Digital mammography. Left breast, MLO projection. 44-year-old patient.
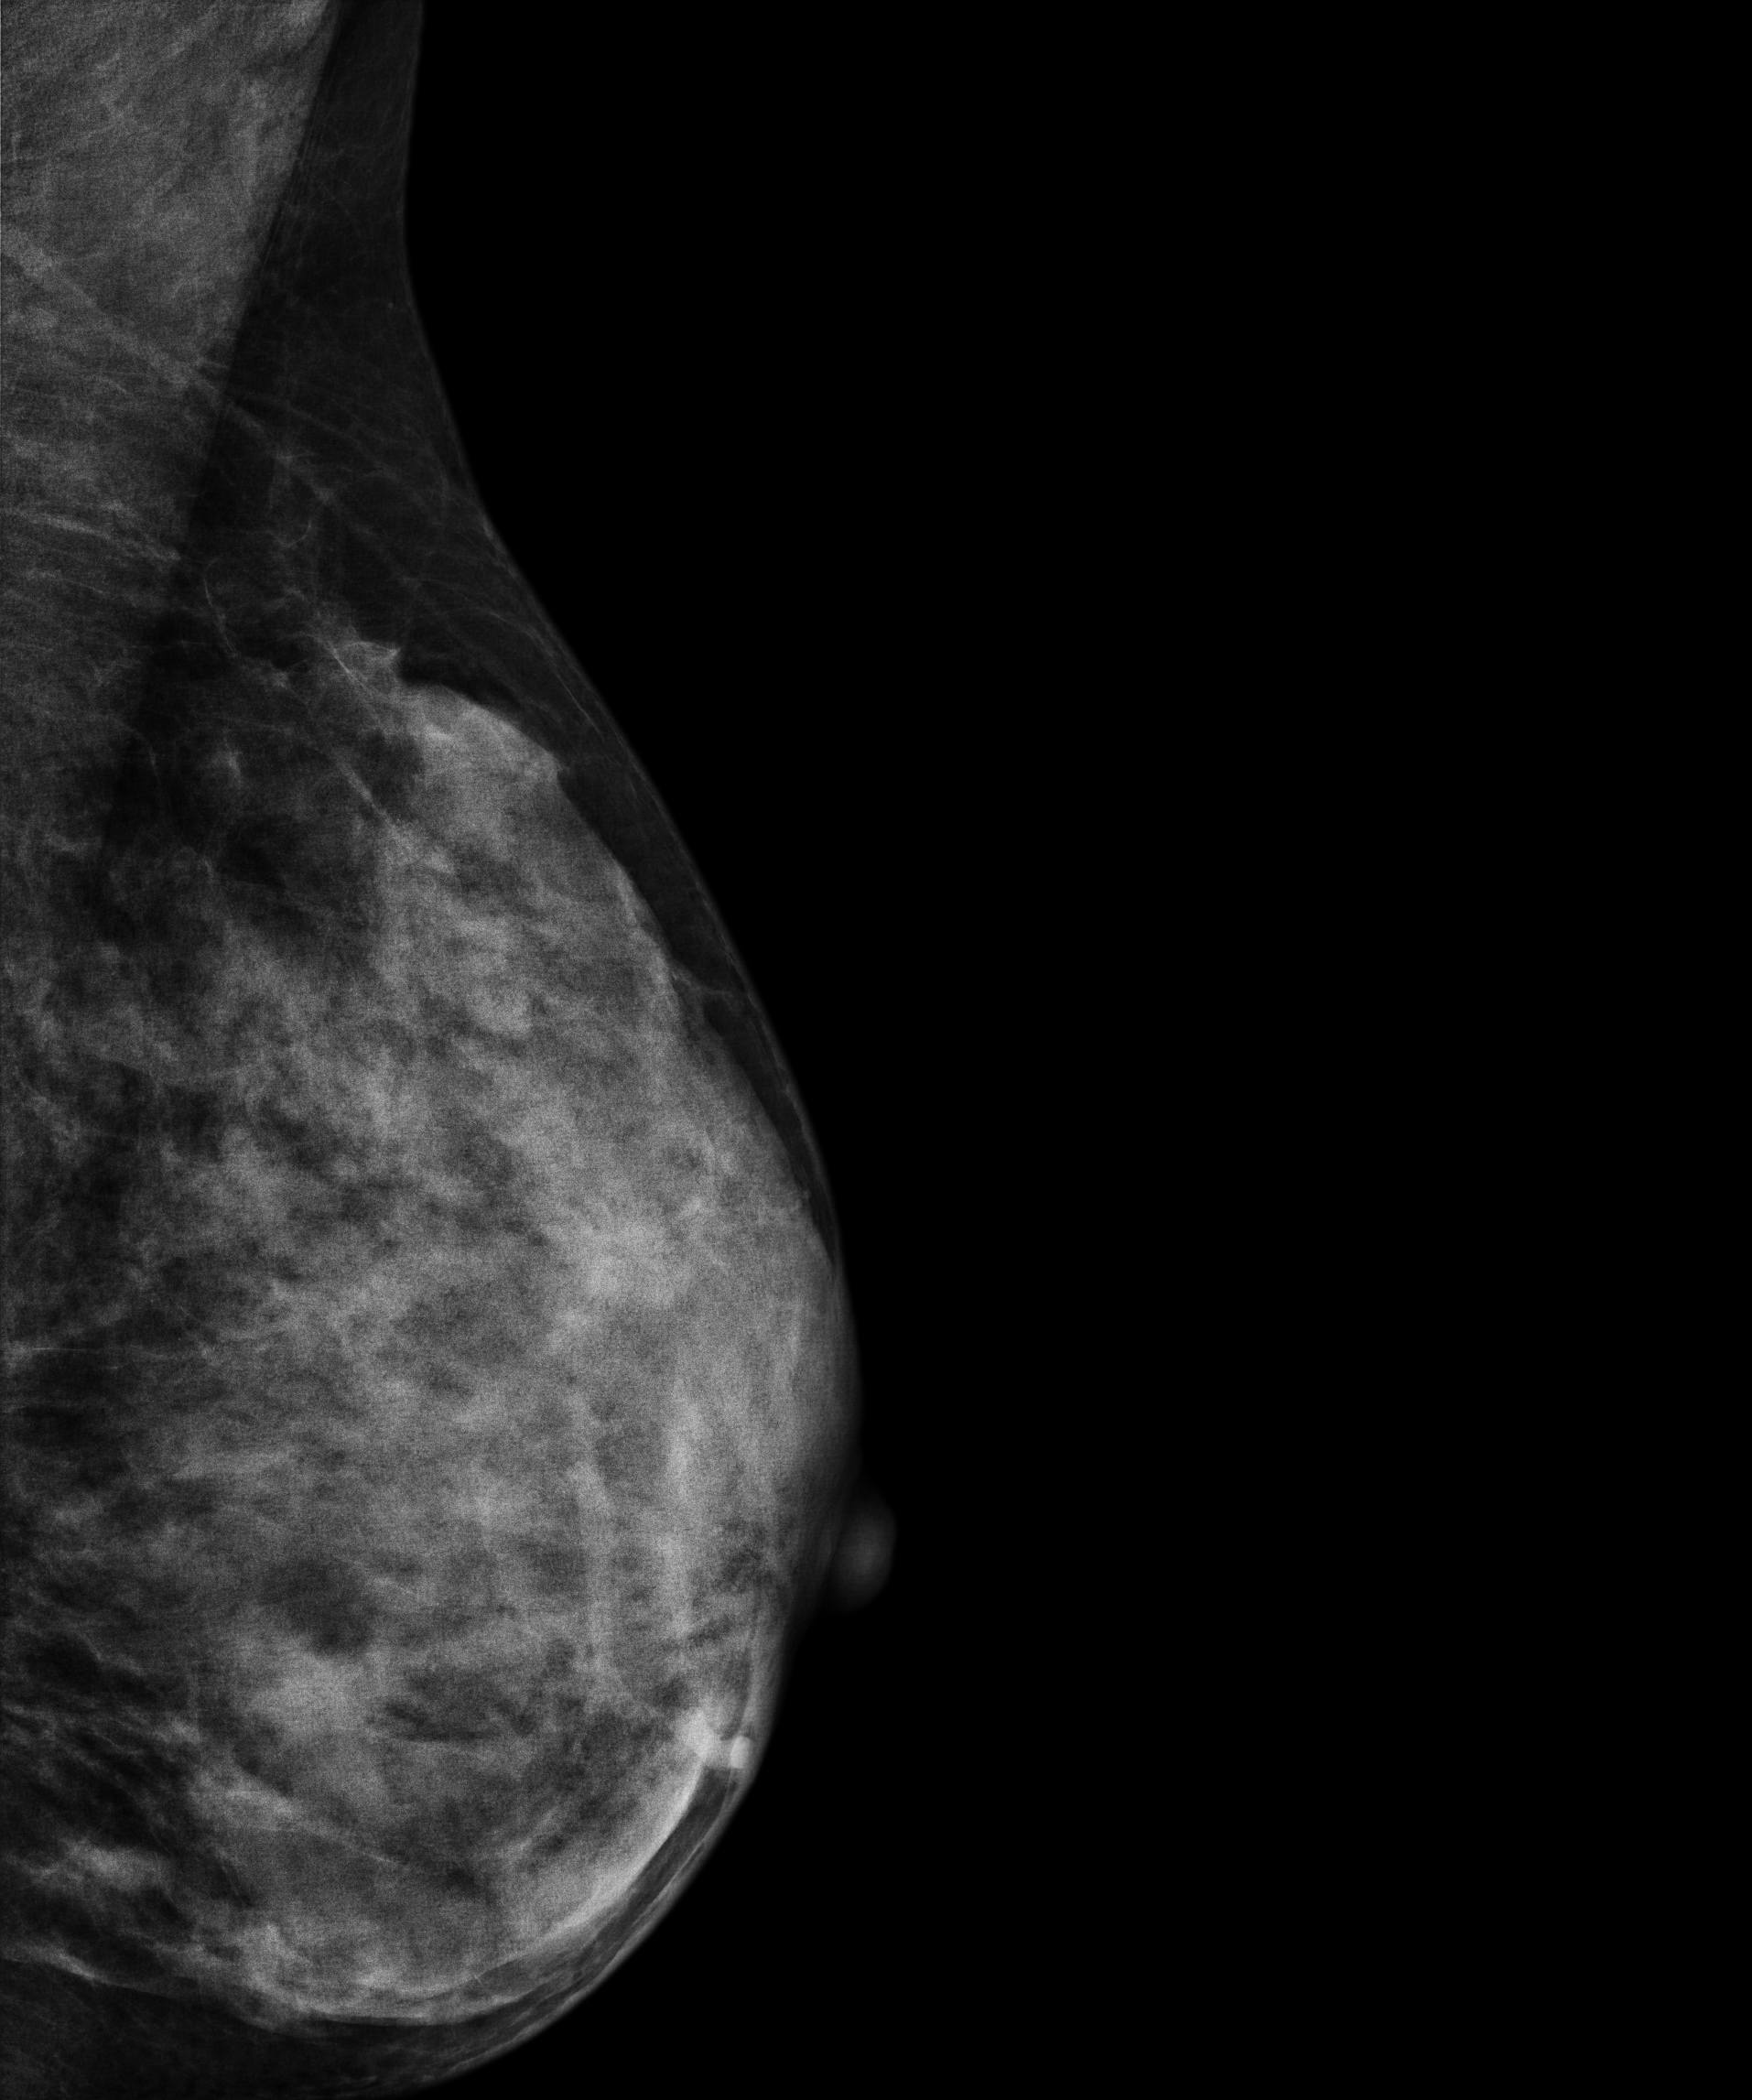
Contralateral breast — no documented abnormality on this side.